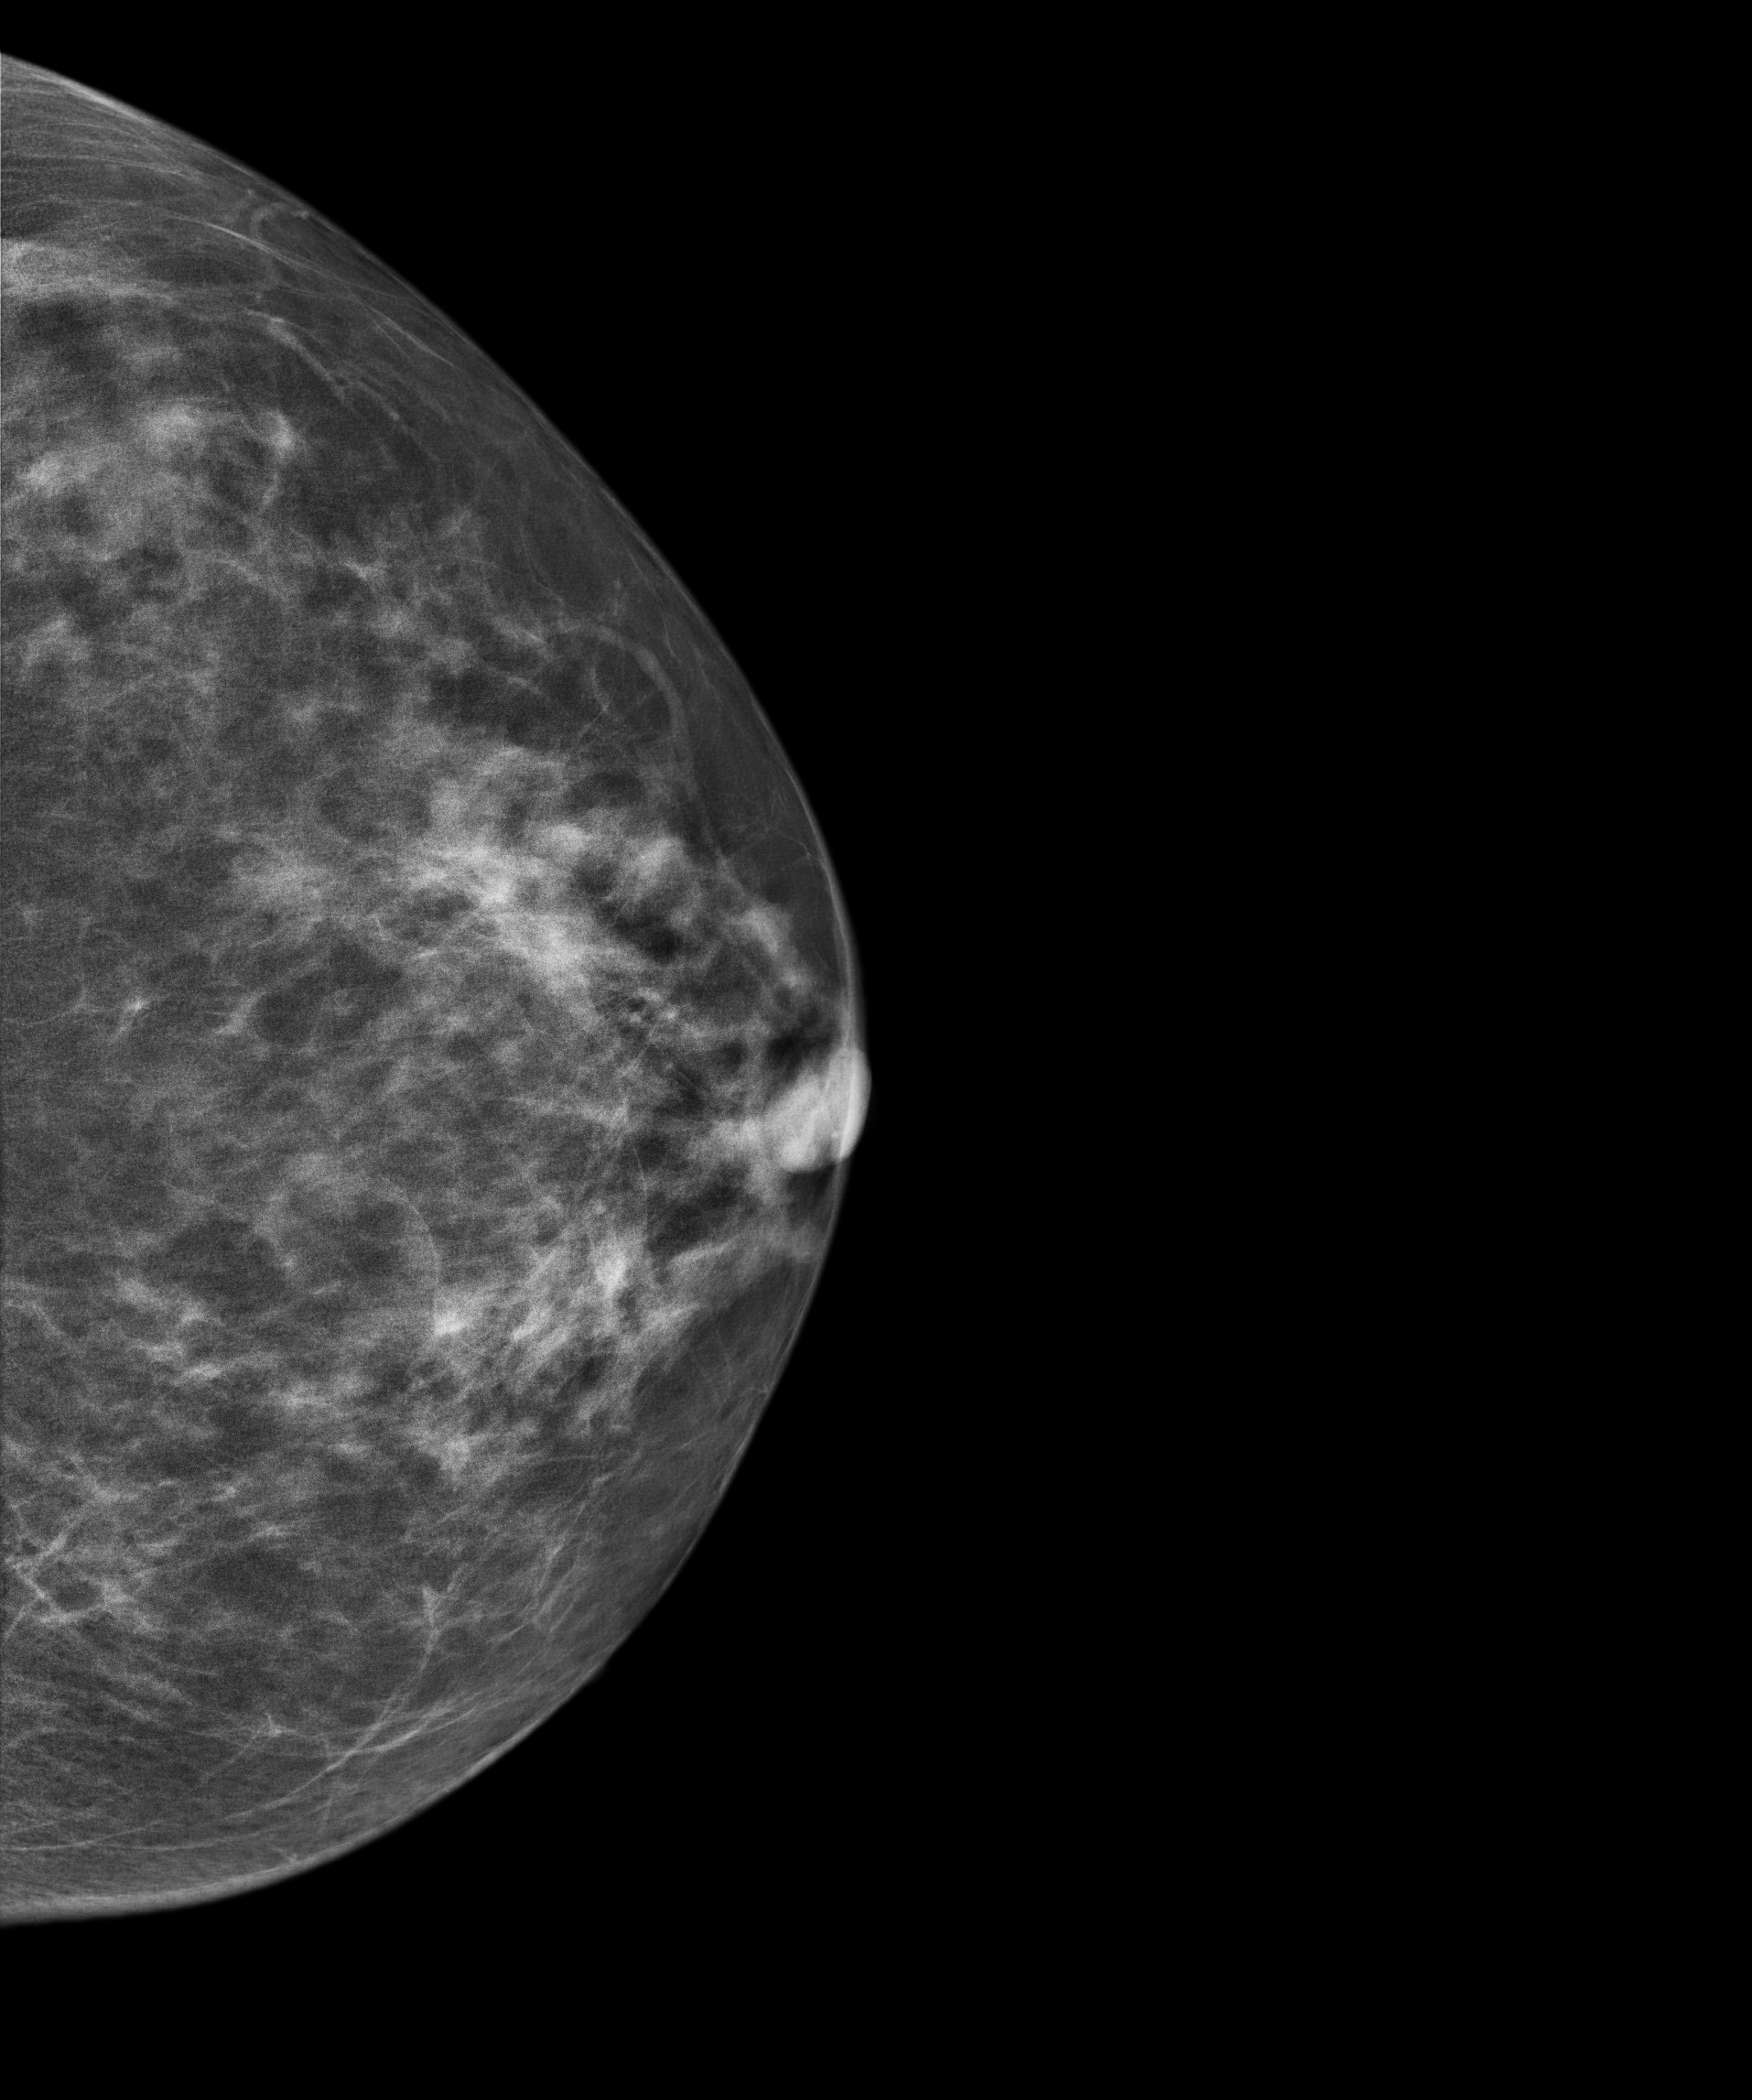
Mammogram, left breast, CC view. 56-year-old patient.
Contralateral breast — no documented abnormality on this side.